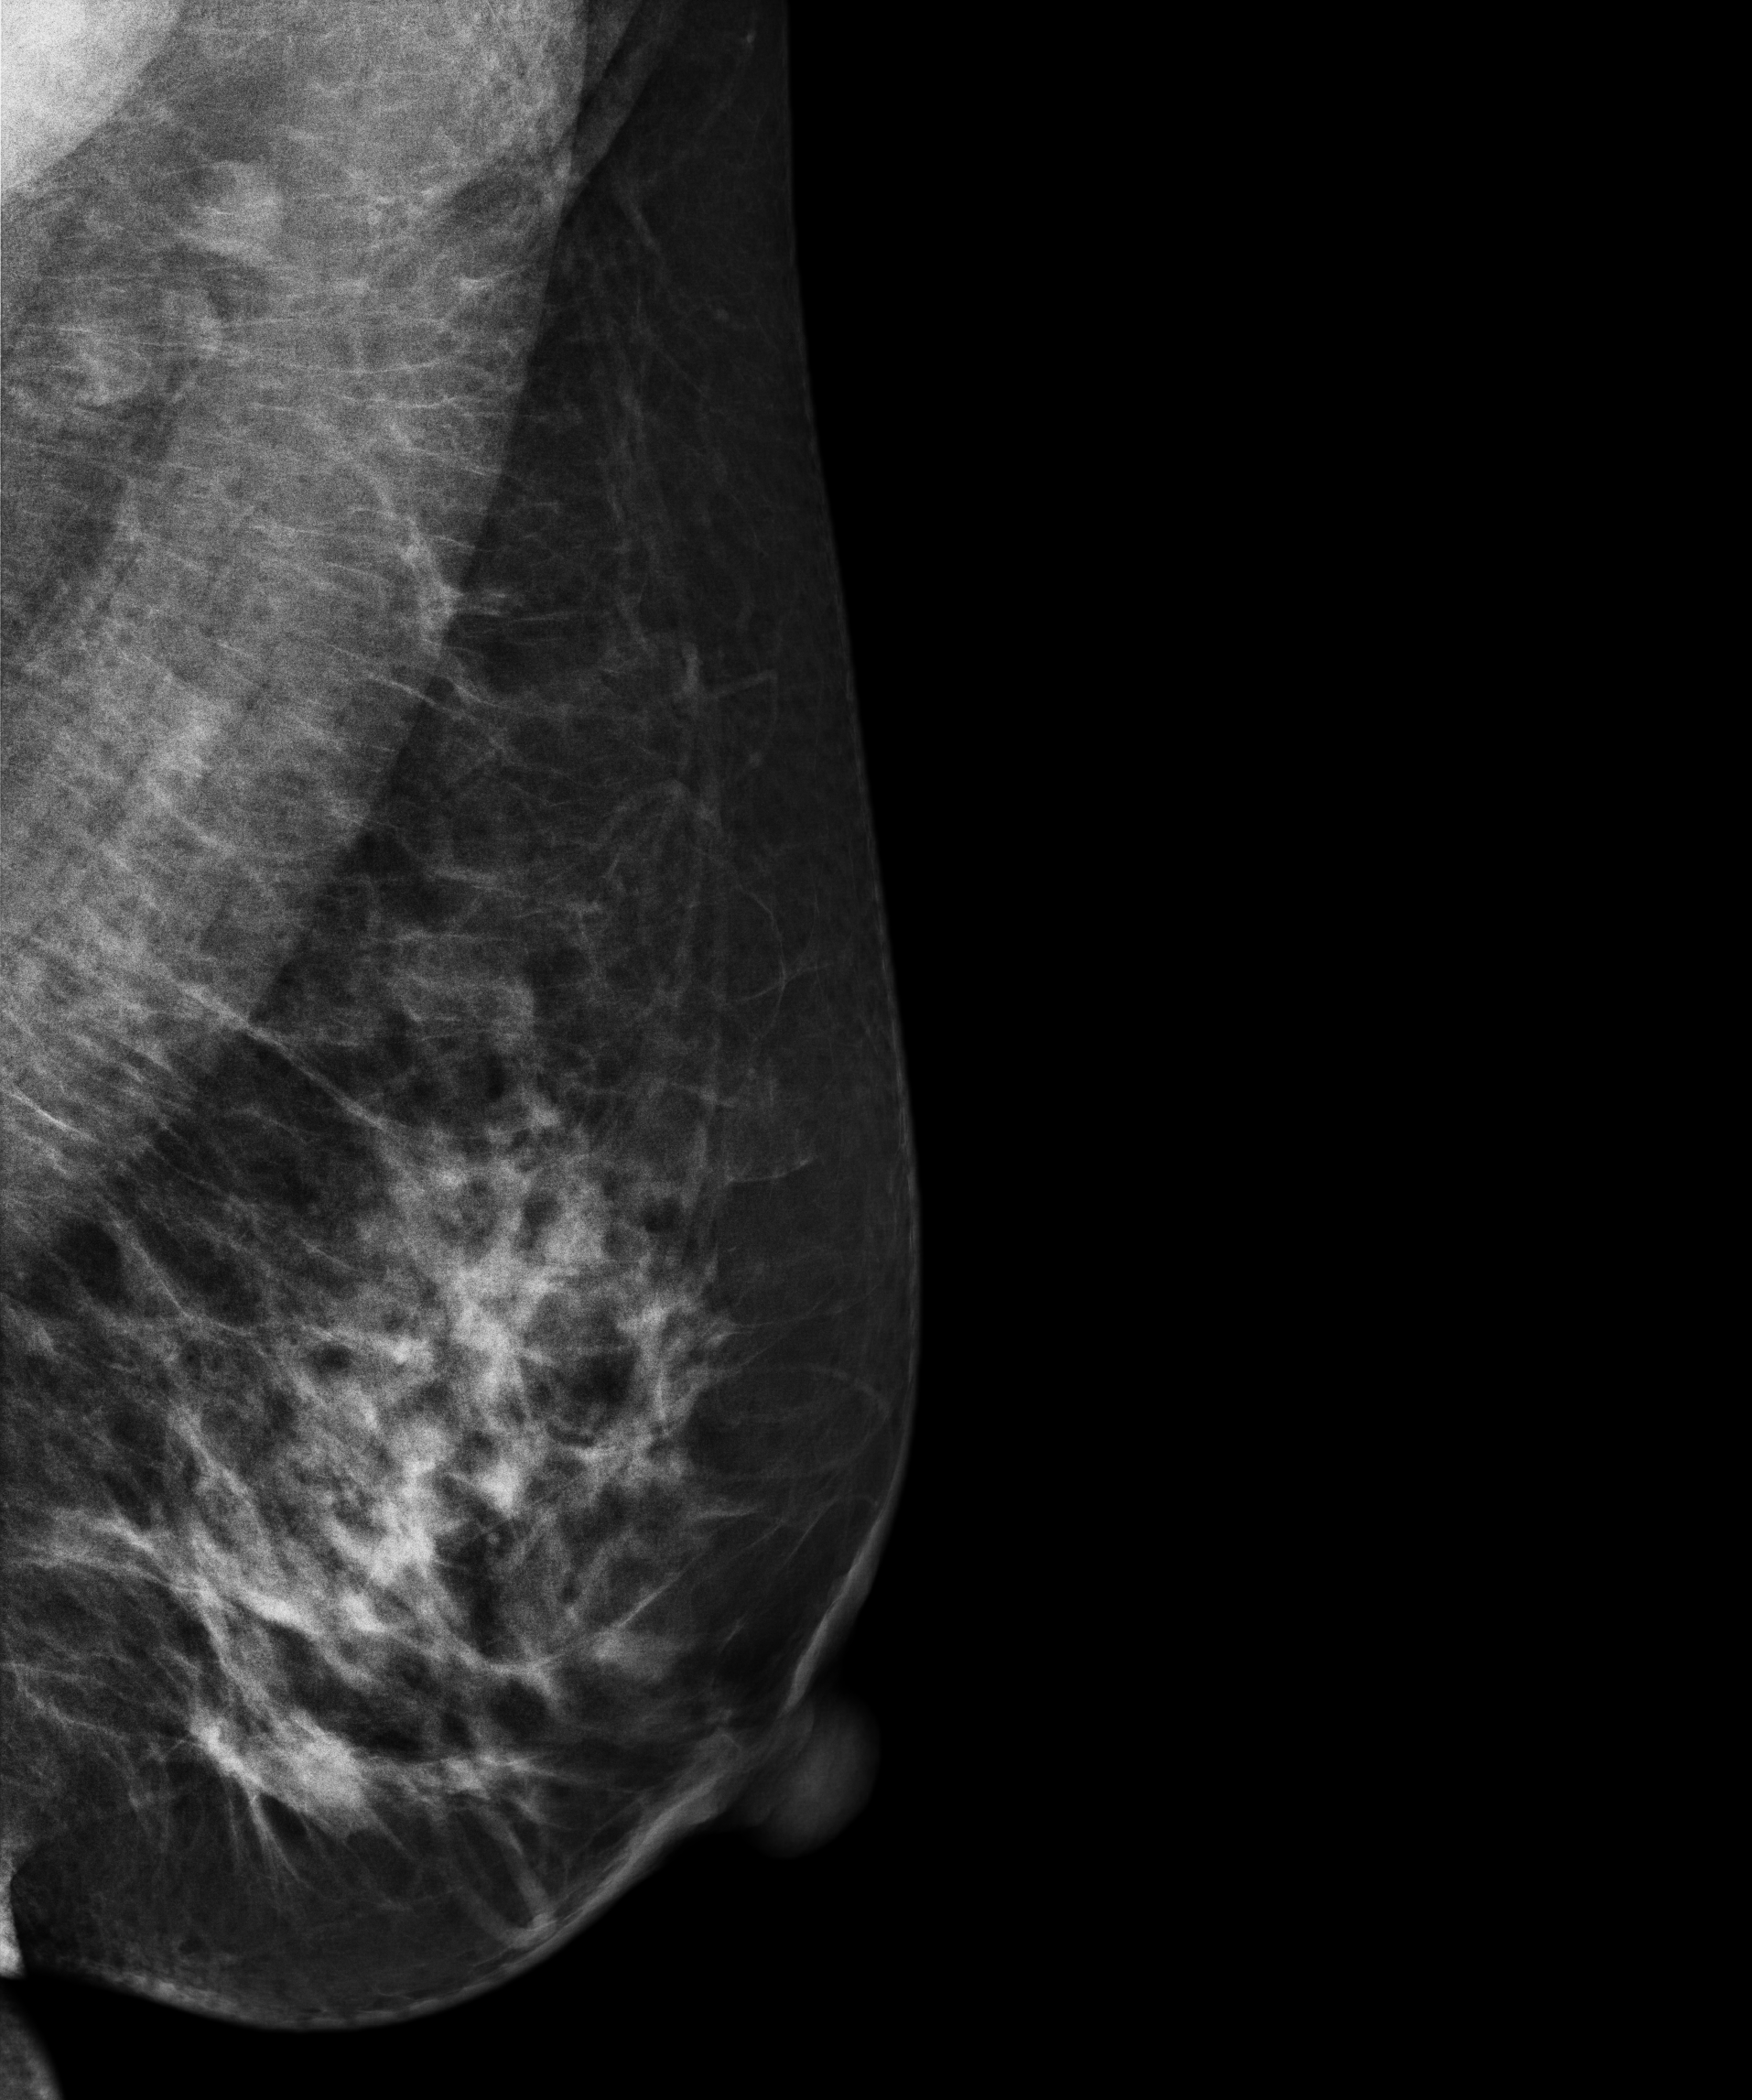
Left-breast mammogram, medio-lateral oblique. 43-year-old patient.
Contralateral breast — no documented abnormality on this side.